Right-breast mammogram, medio-lateral oblique. 57 y/o patient.
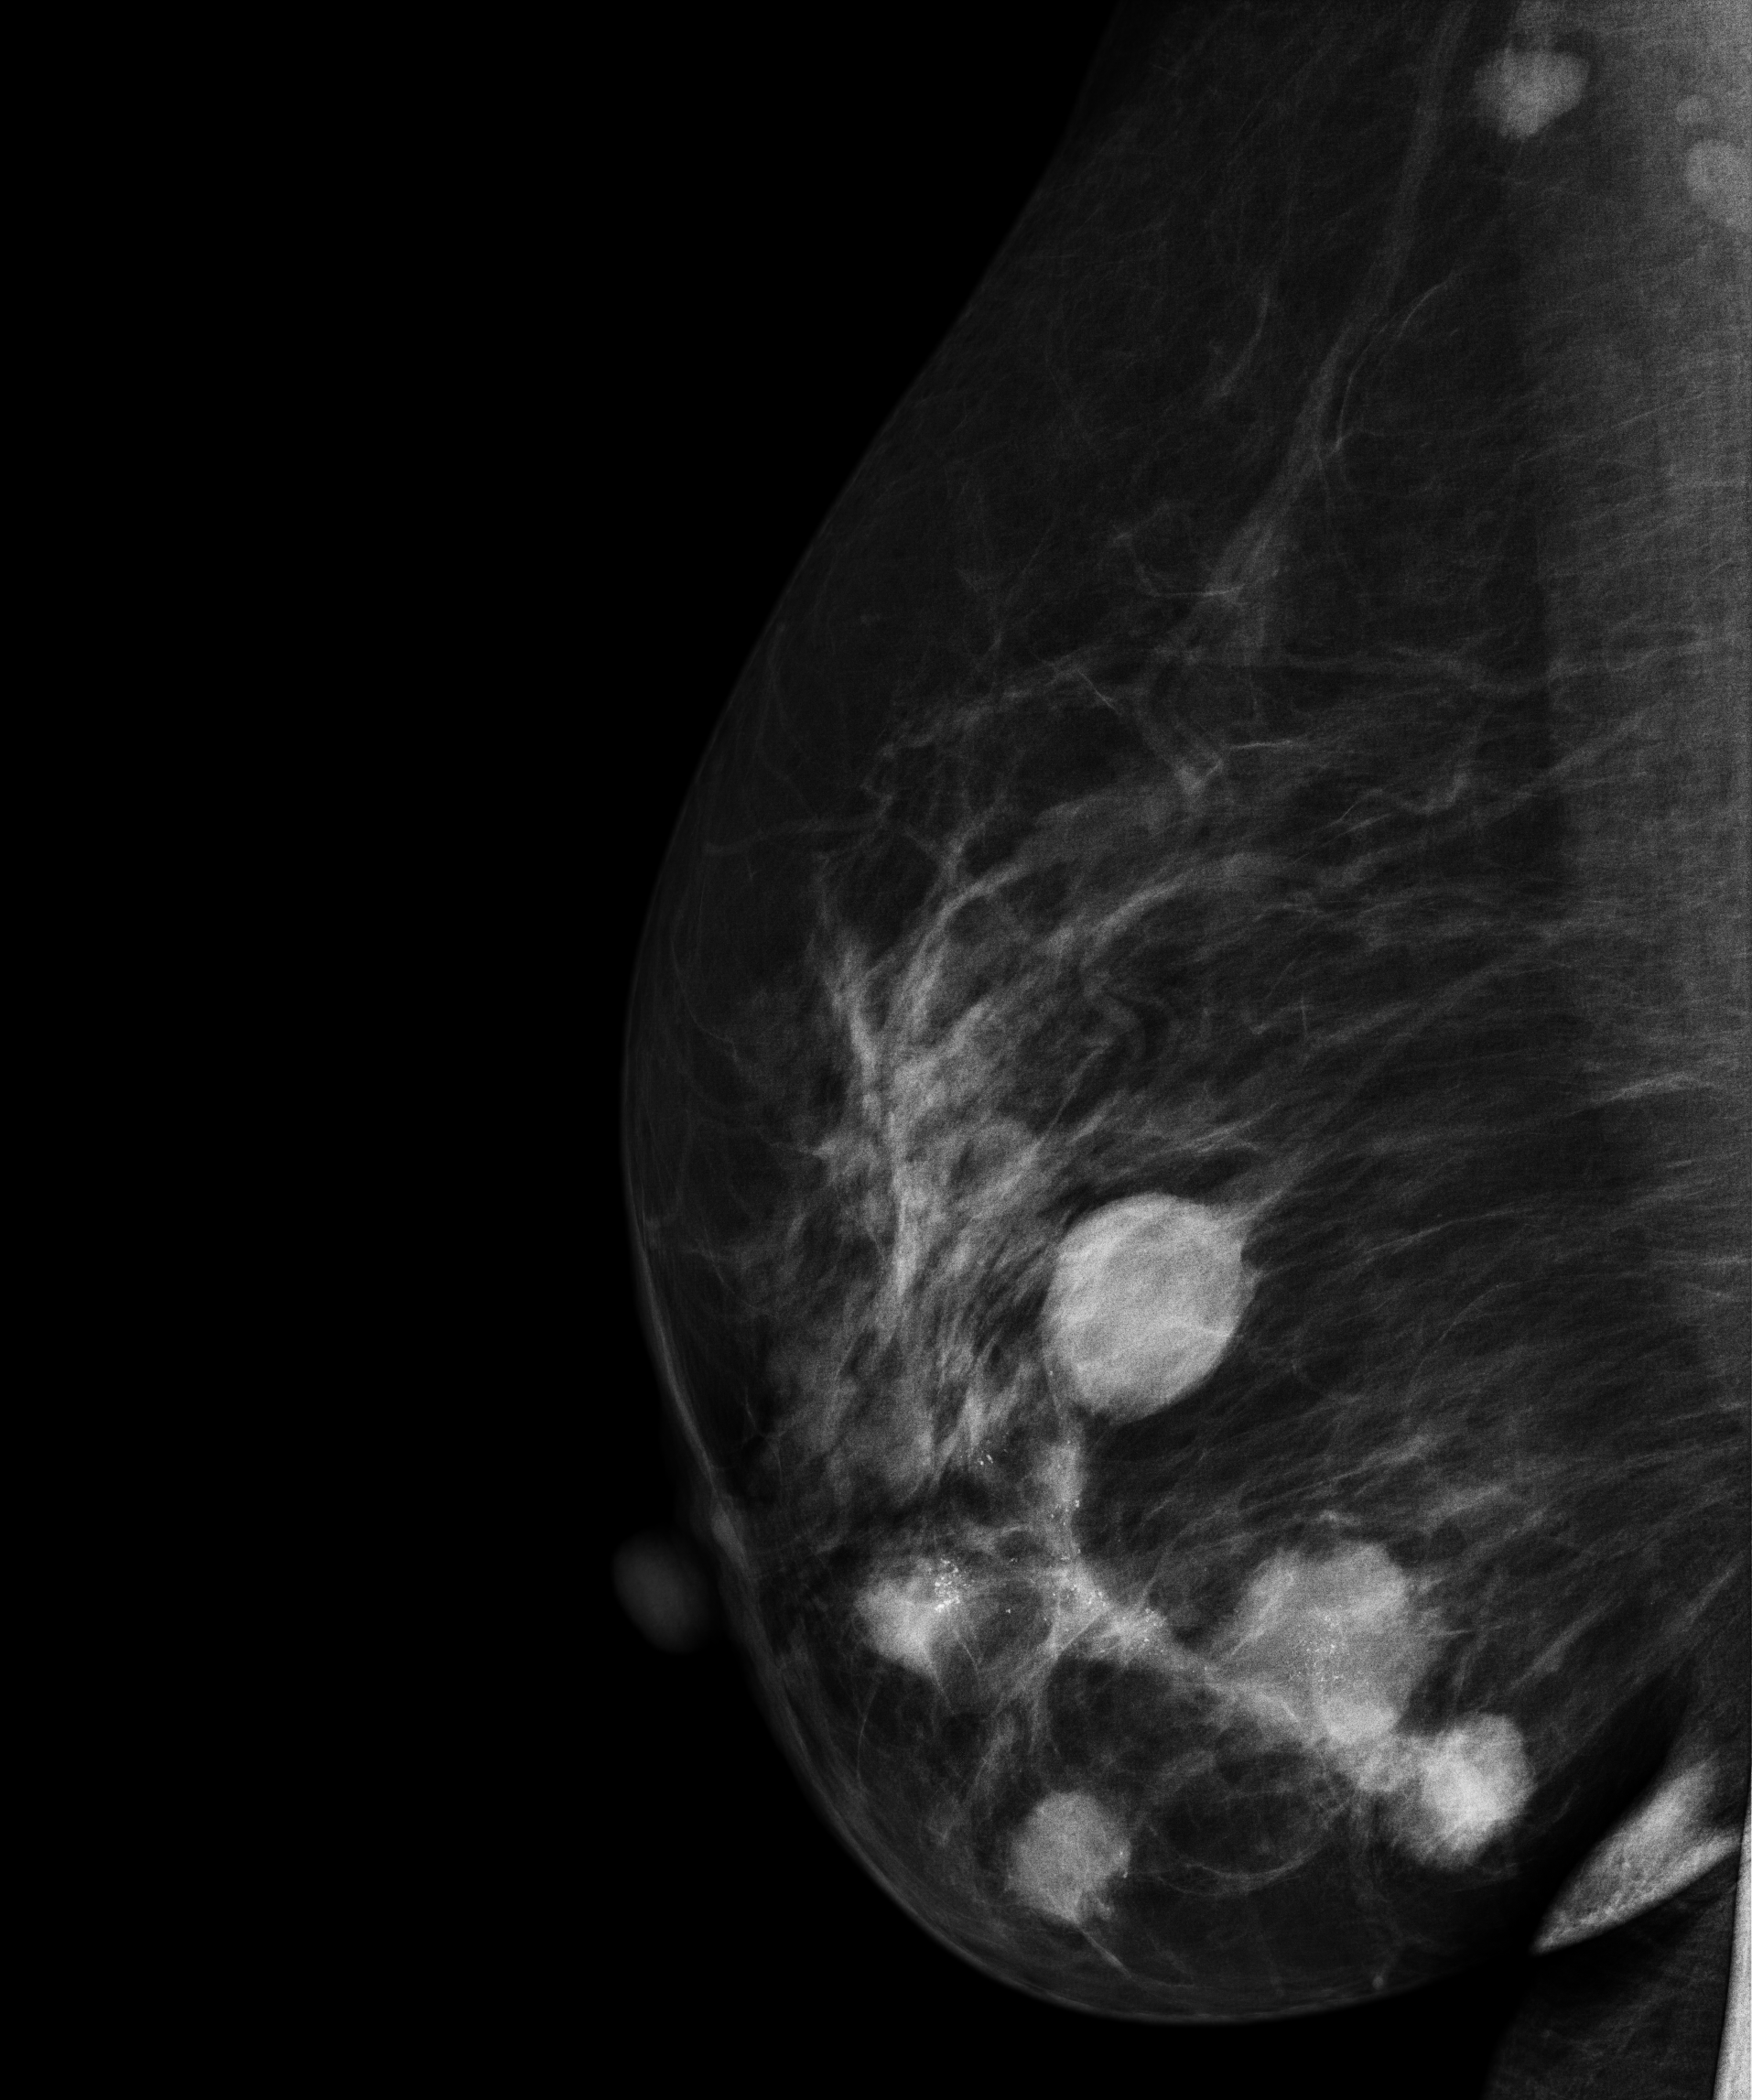
This breast has a mass and calcifications, histologically confirmed malignant. Molecular subtype: luminal B.